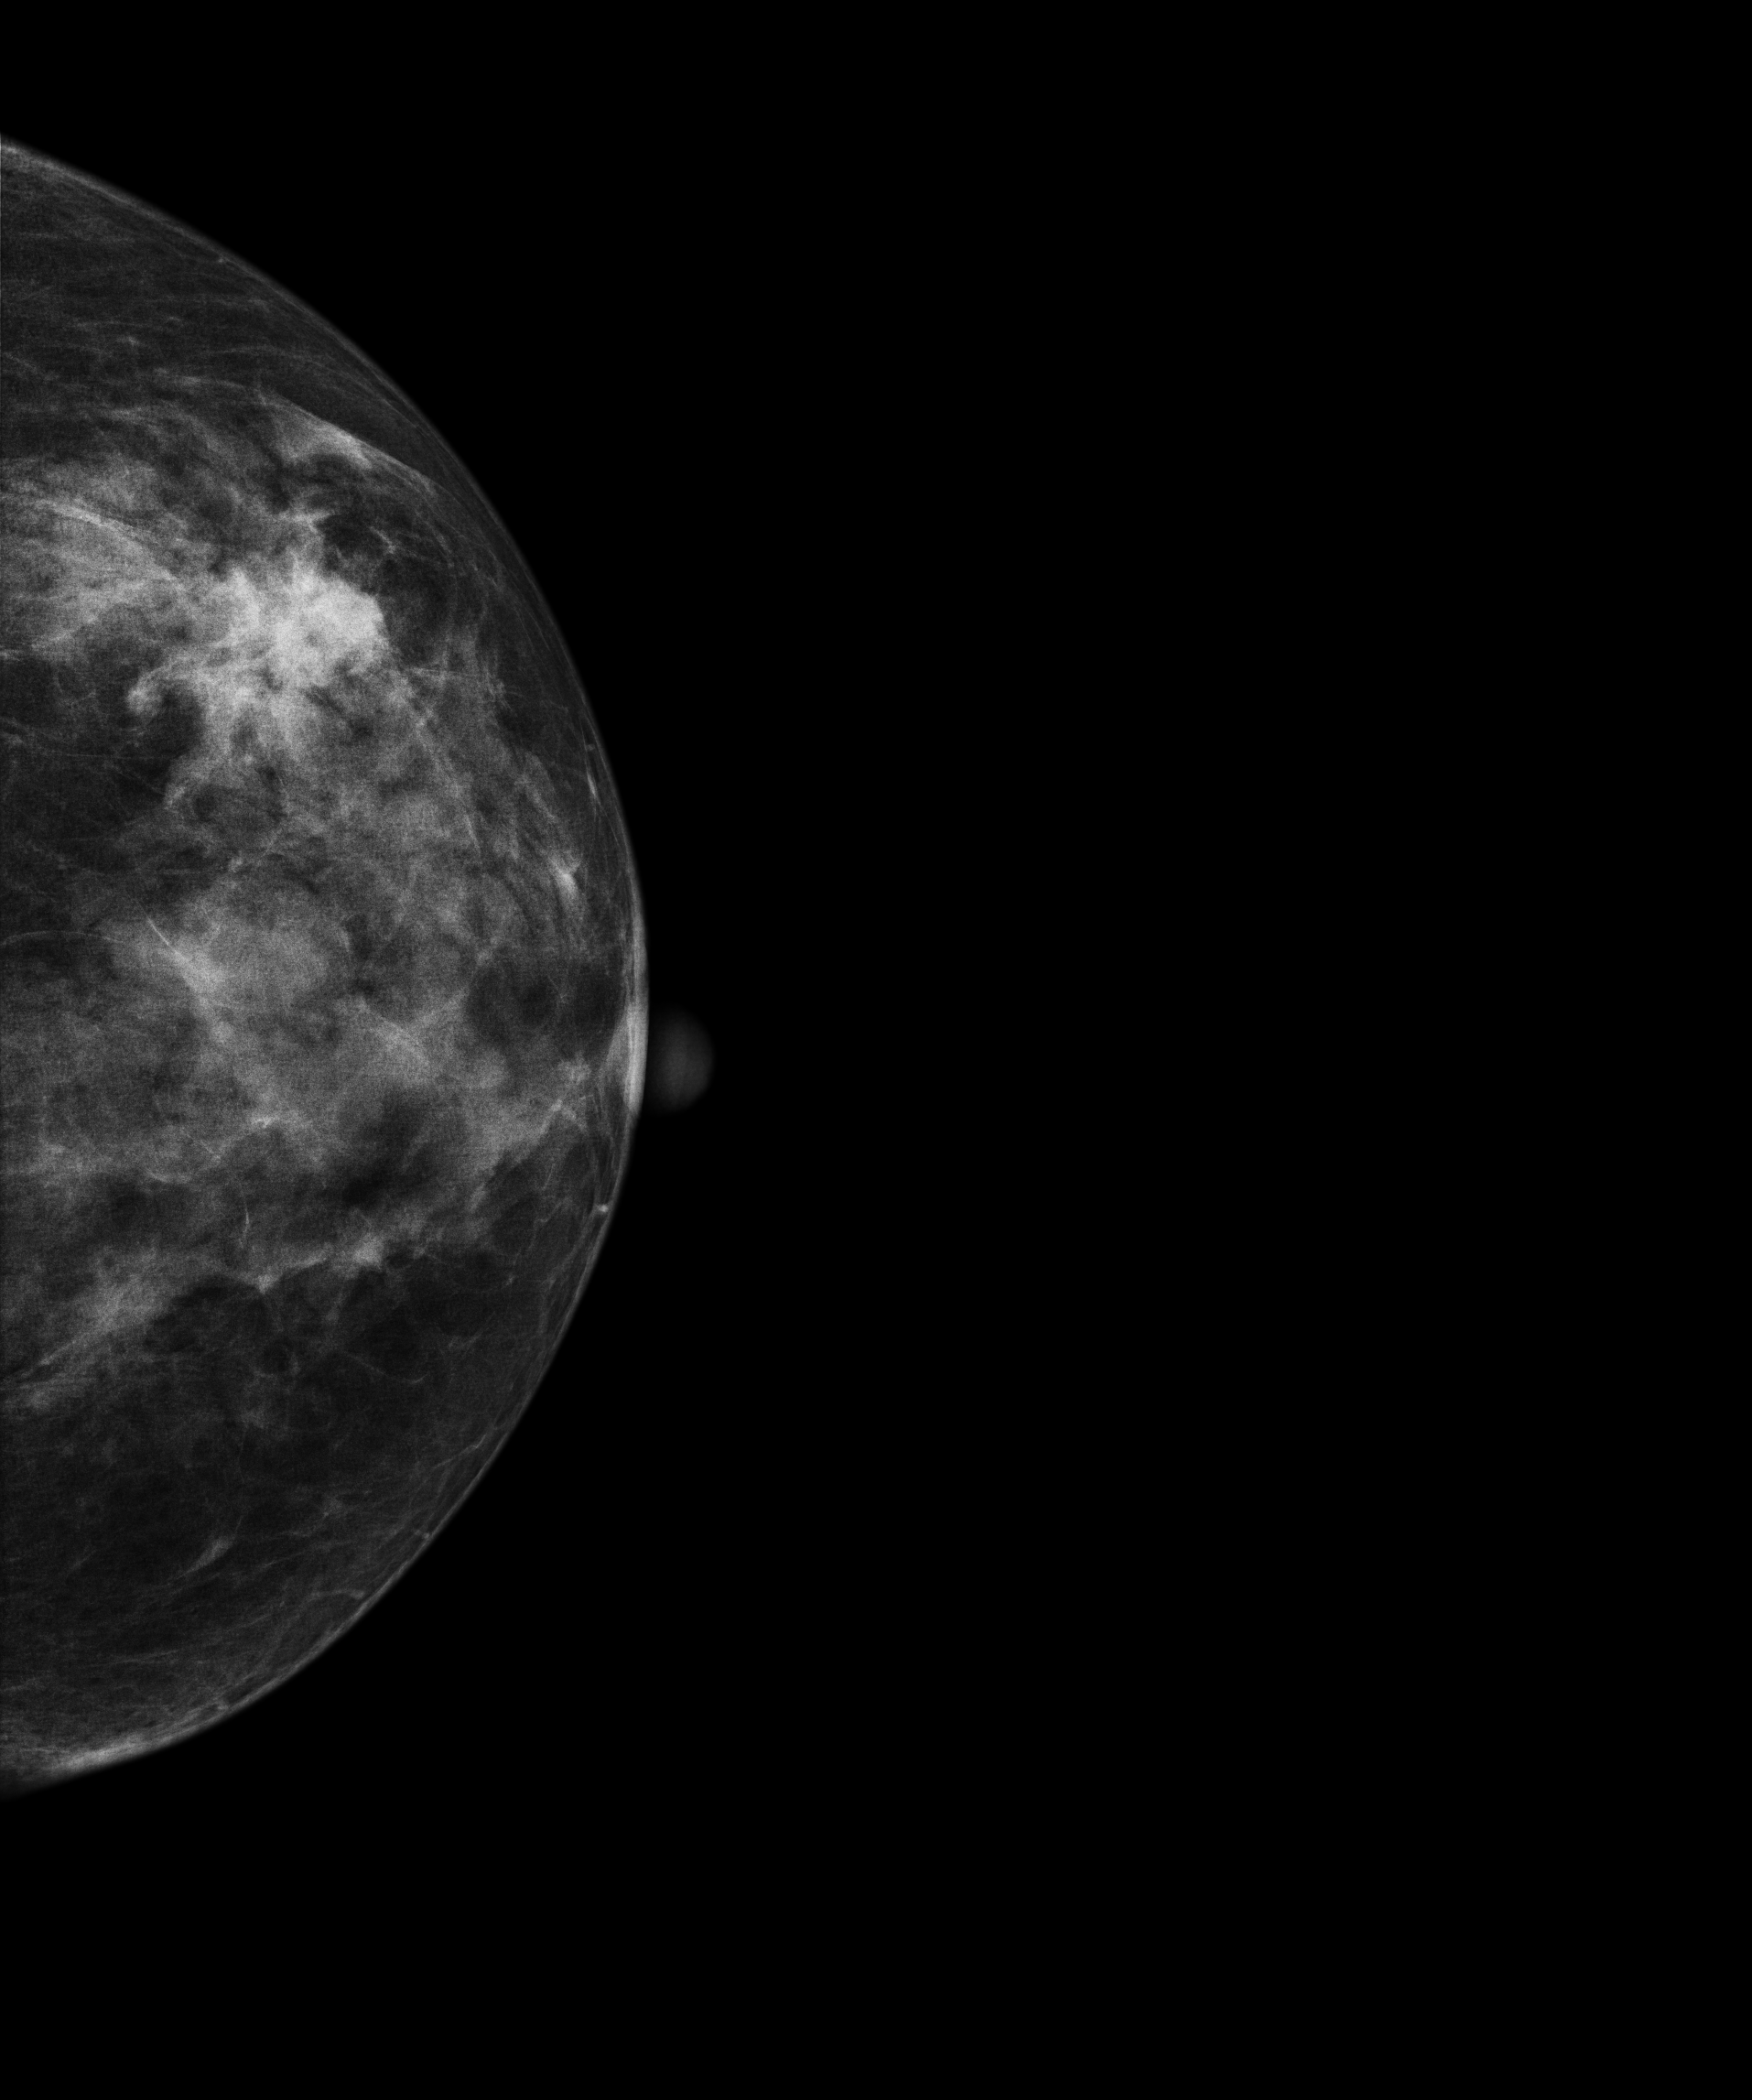
Mammogram — left cranio-caudal. Patient age 58.
This breast has a mass, biopsy-confirmed malignant. Molecular subtype: triple-negative.